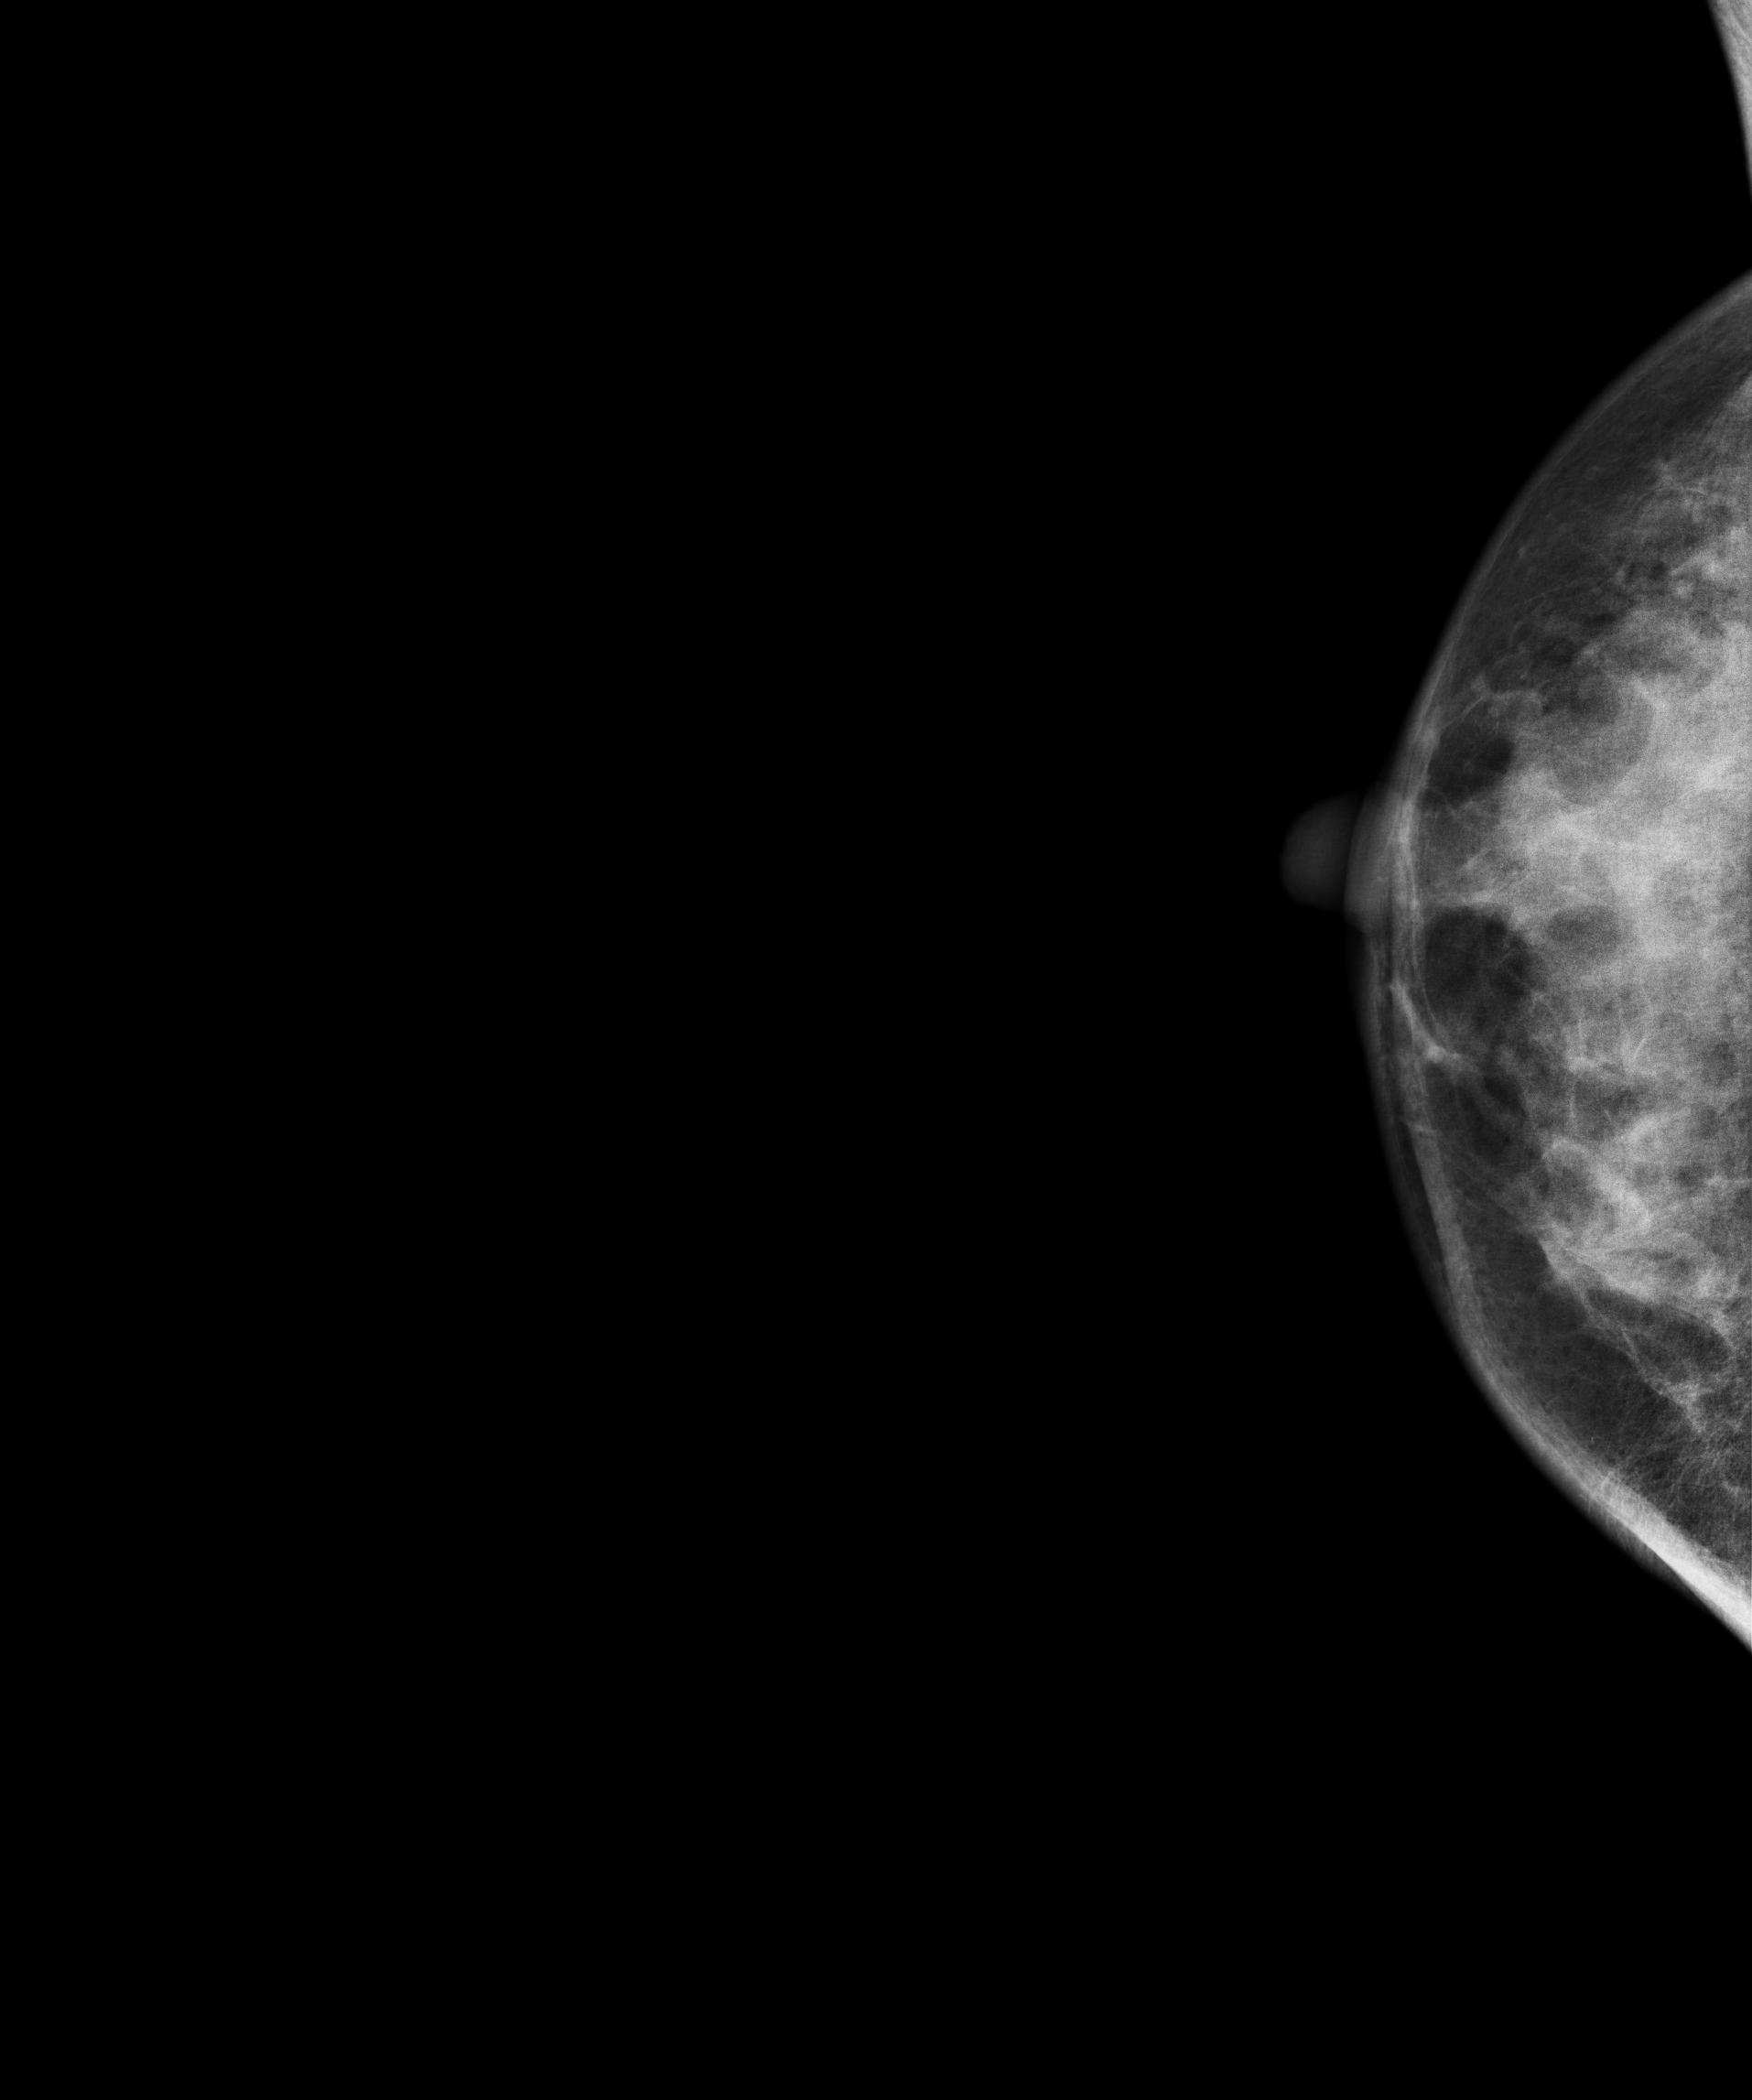
Right-breast mammogram, CC. 35 y/o patient.
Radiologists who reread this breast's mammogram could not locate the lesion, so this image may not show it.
This breast has a mass, pathology-confirmed malignant. Molecular subtype: luminal A.